Mammogram — right MLO. 59-year-old patient.
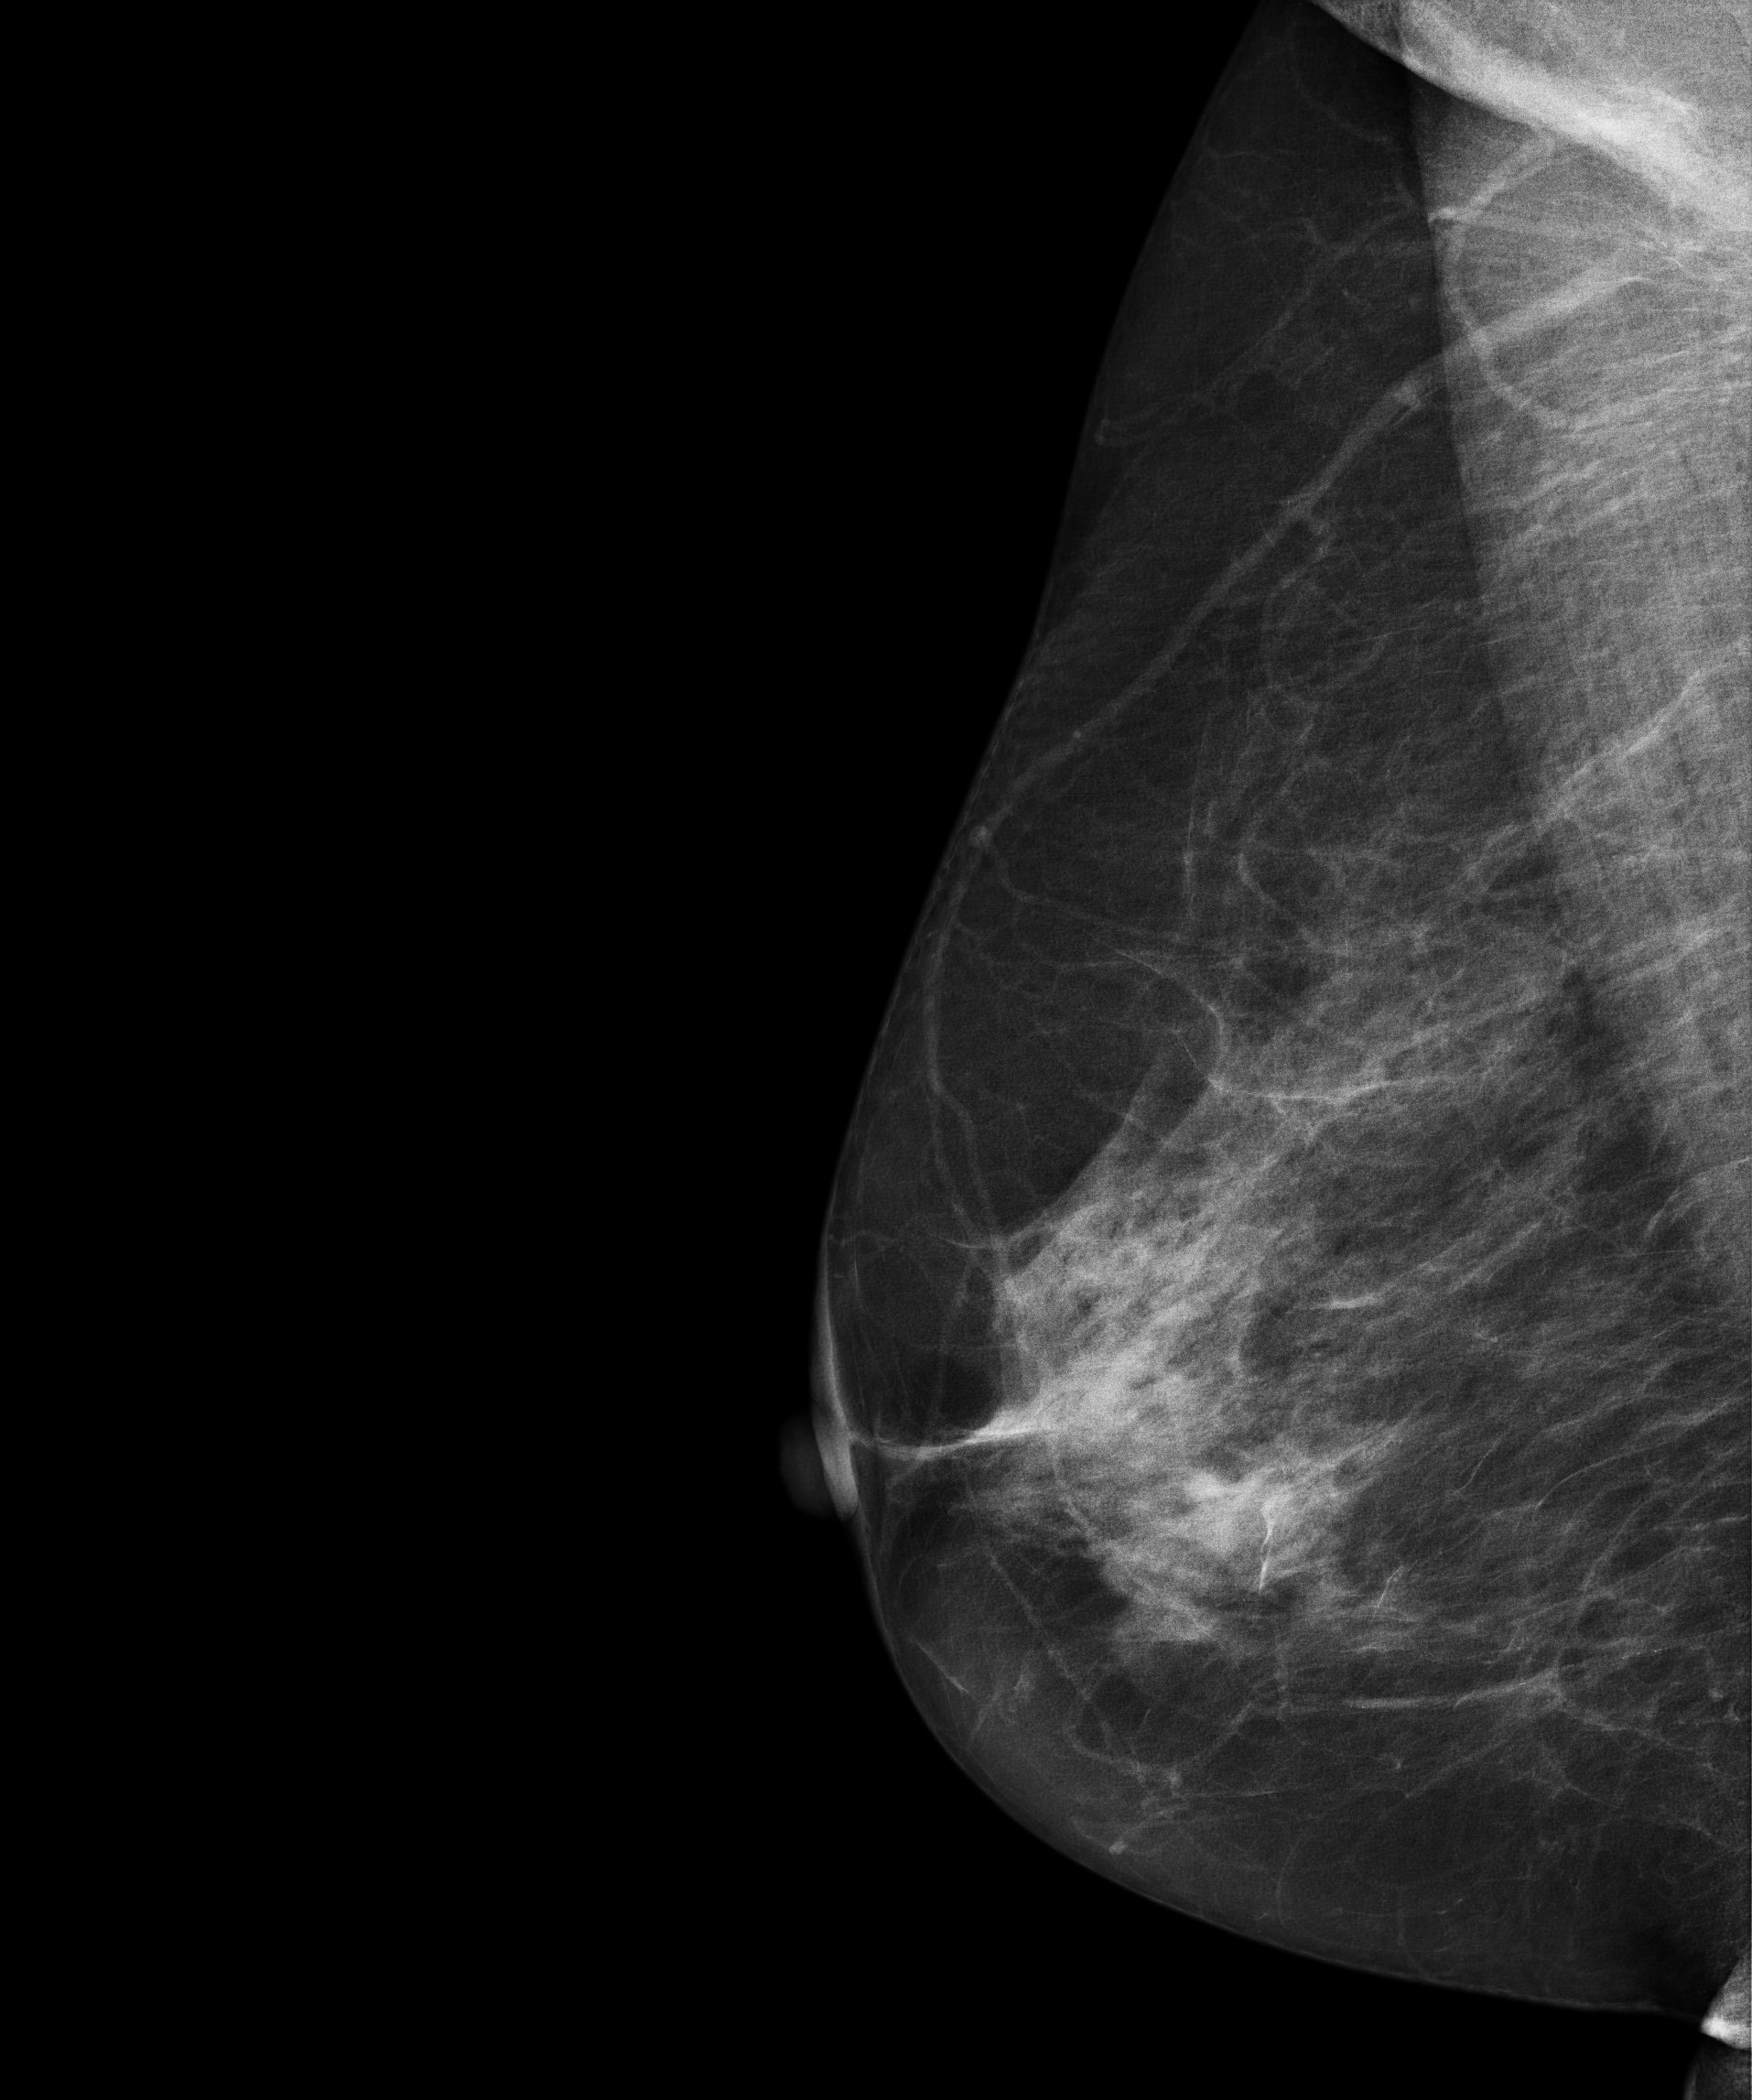
Contralateral breast — no documented abnormality on this side.